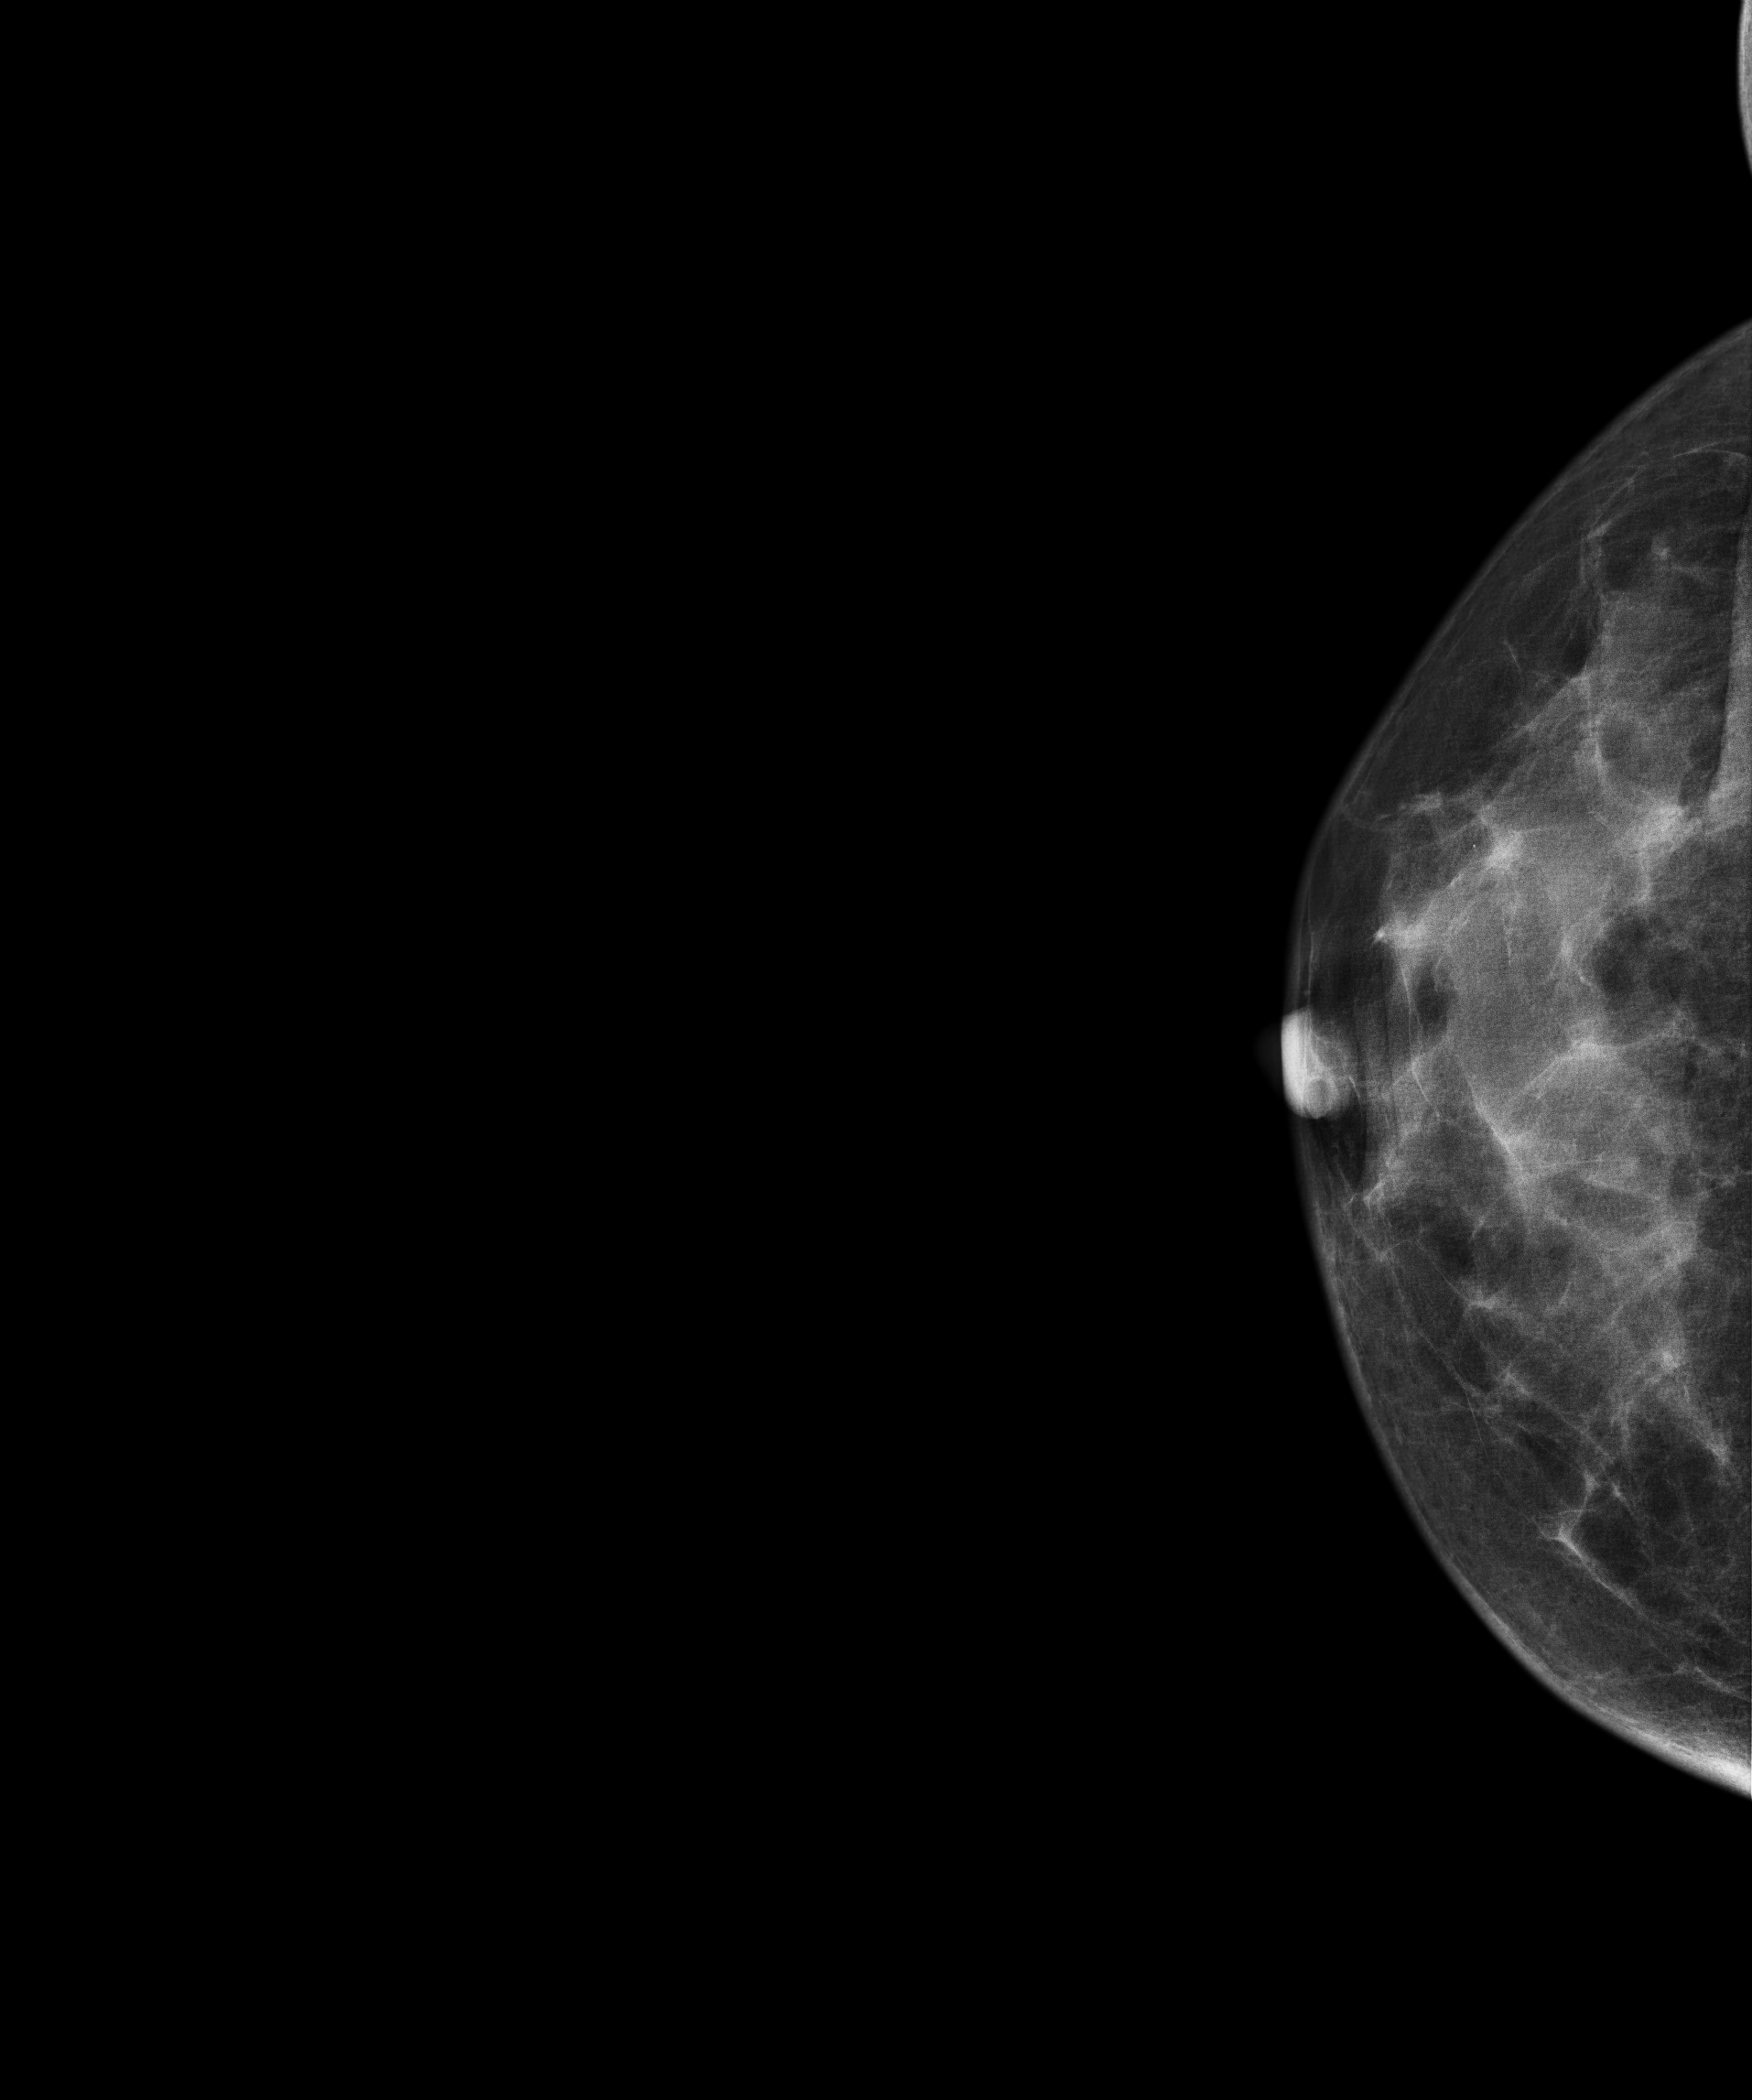
Digital mammography. Right breast, cranio-caudal projection. 49-year-old patient.
Contralateral breast — no documented abnormality on this side.